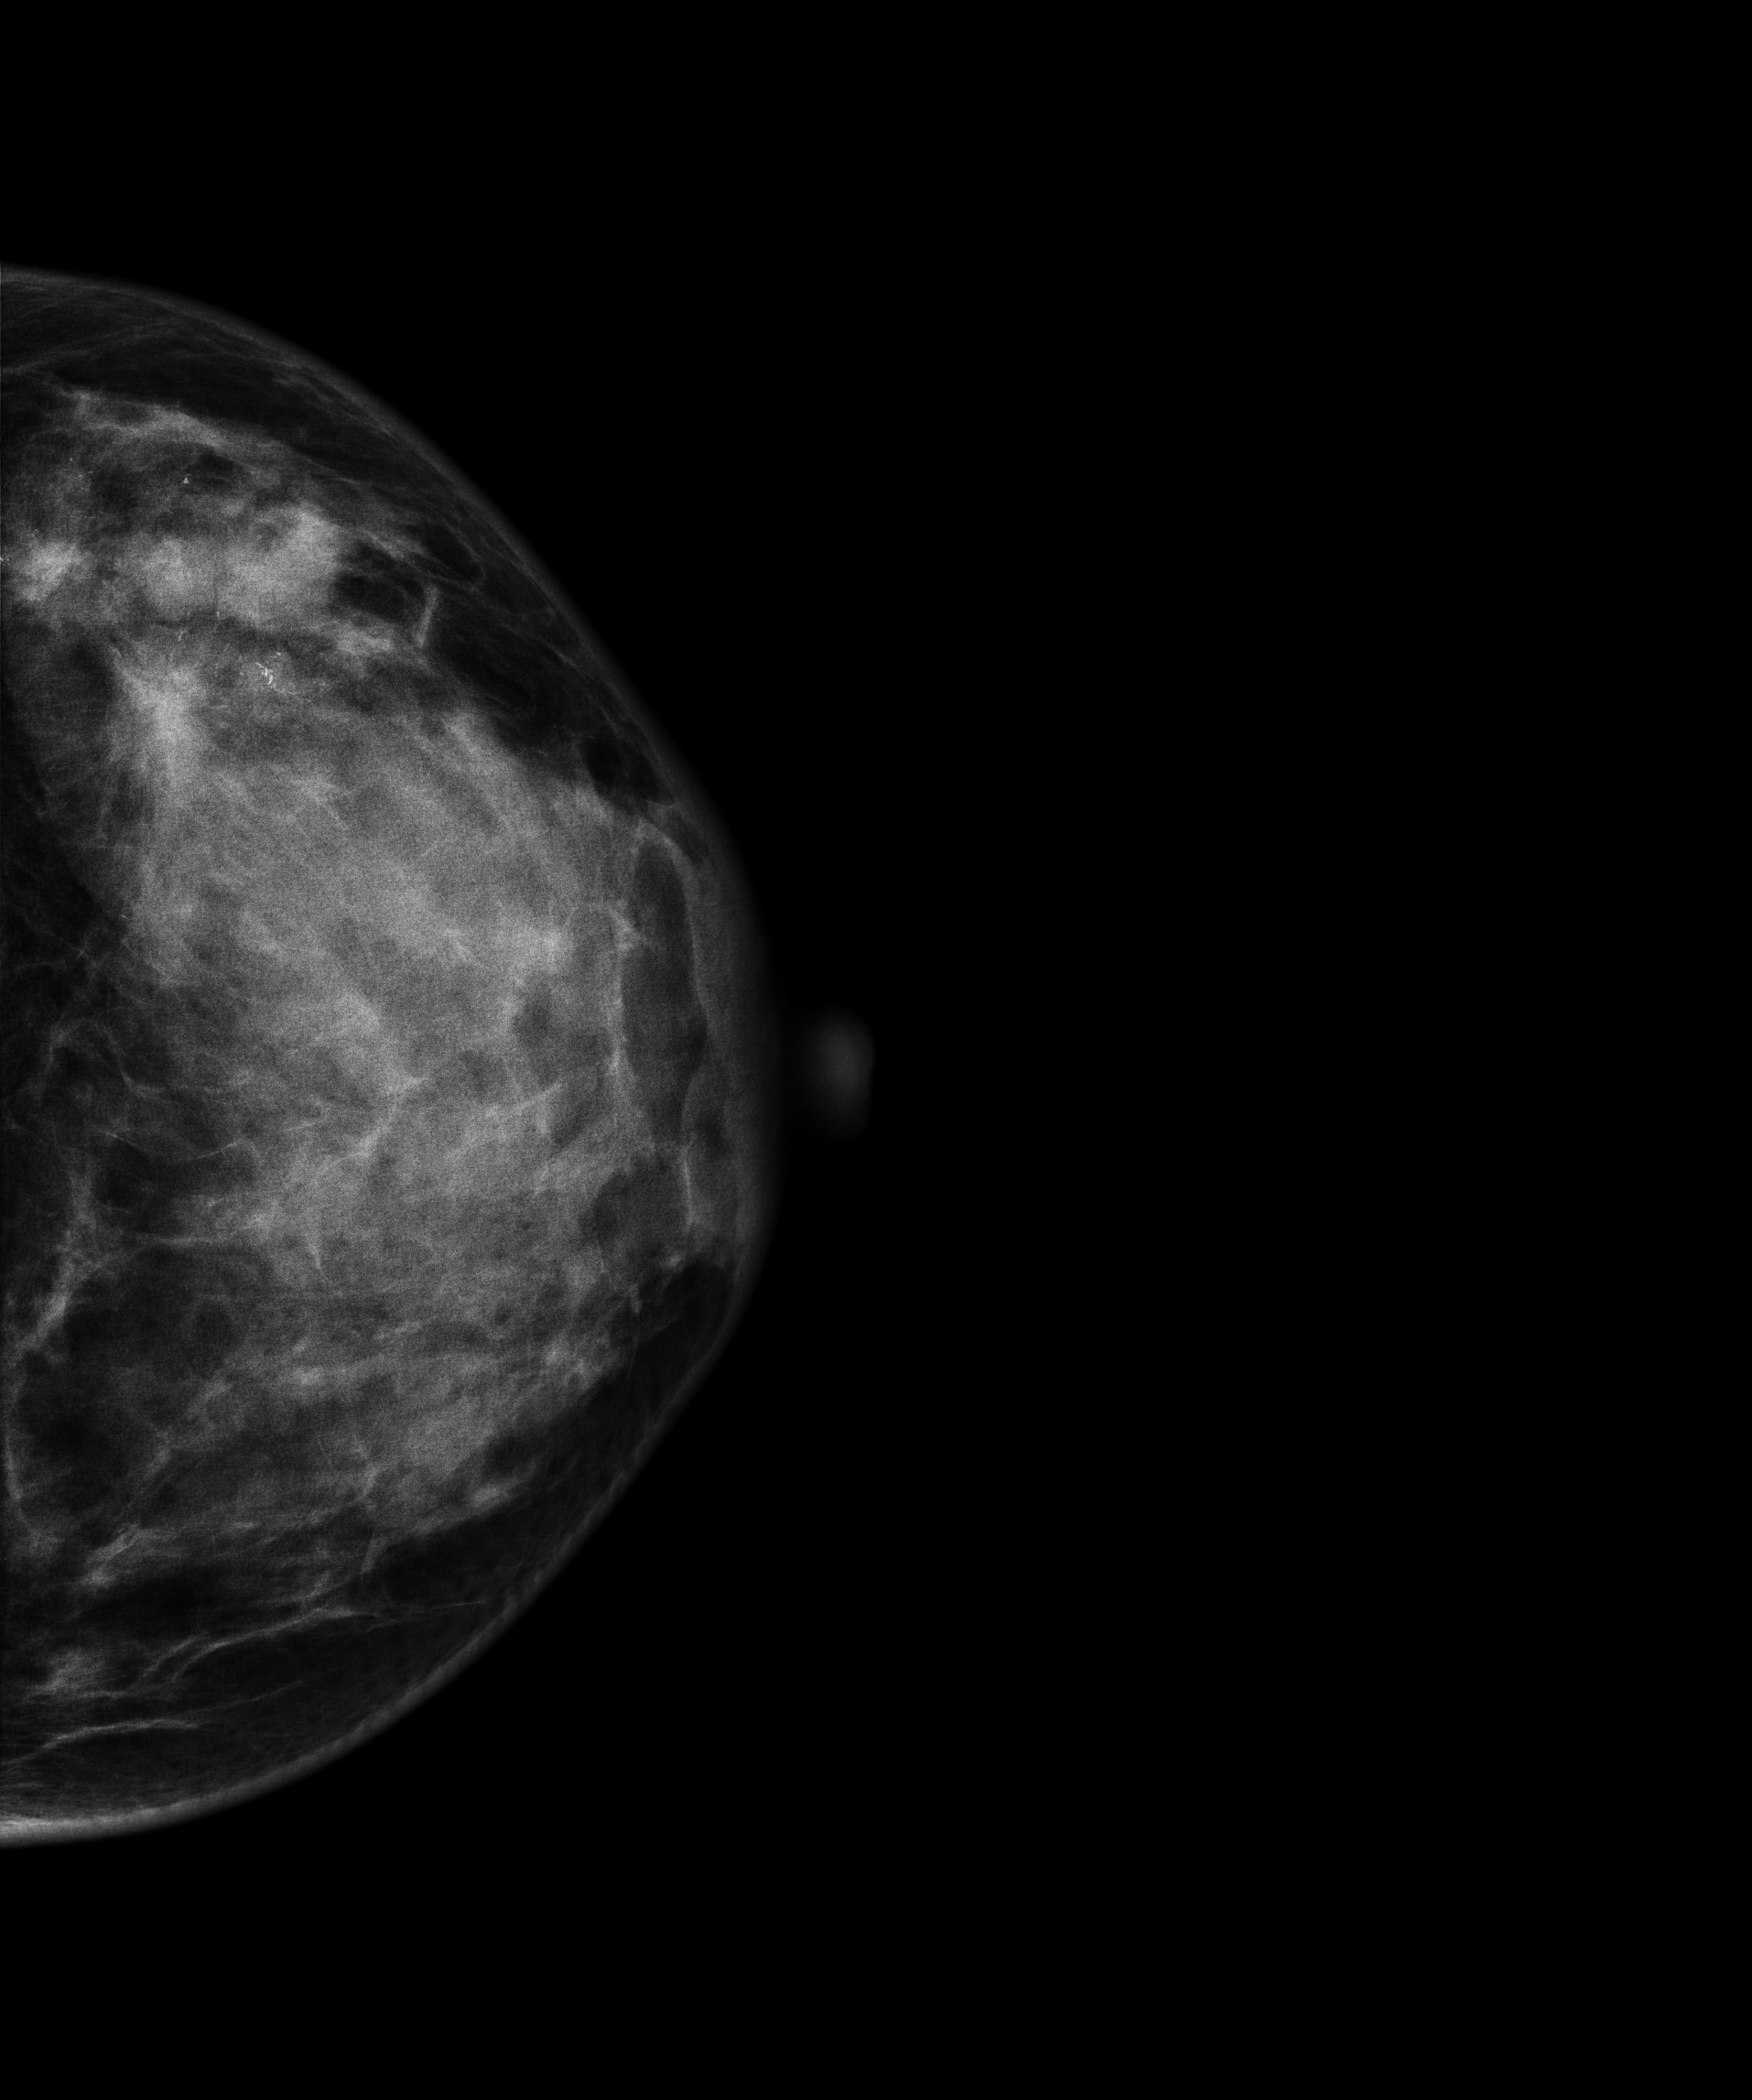
Mammogram, left breast, cranio-caudal view. Patient age 35.
This breast has a mass and calcifications, biopsy-confirmed malignant. Molecular subtype: luminal B.